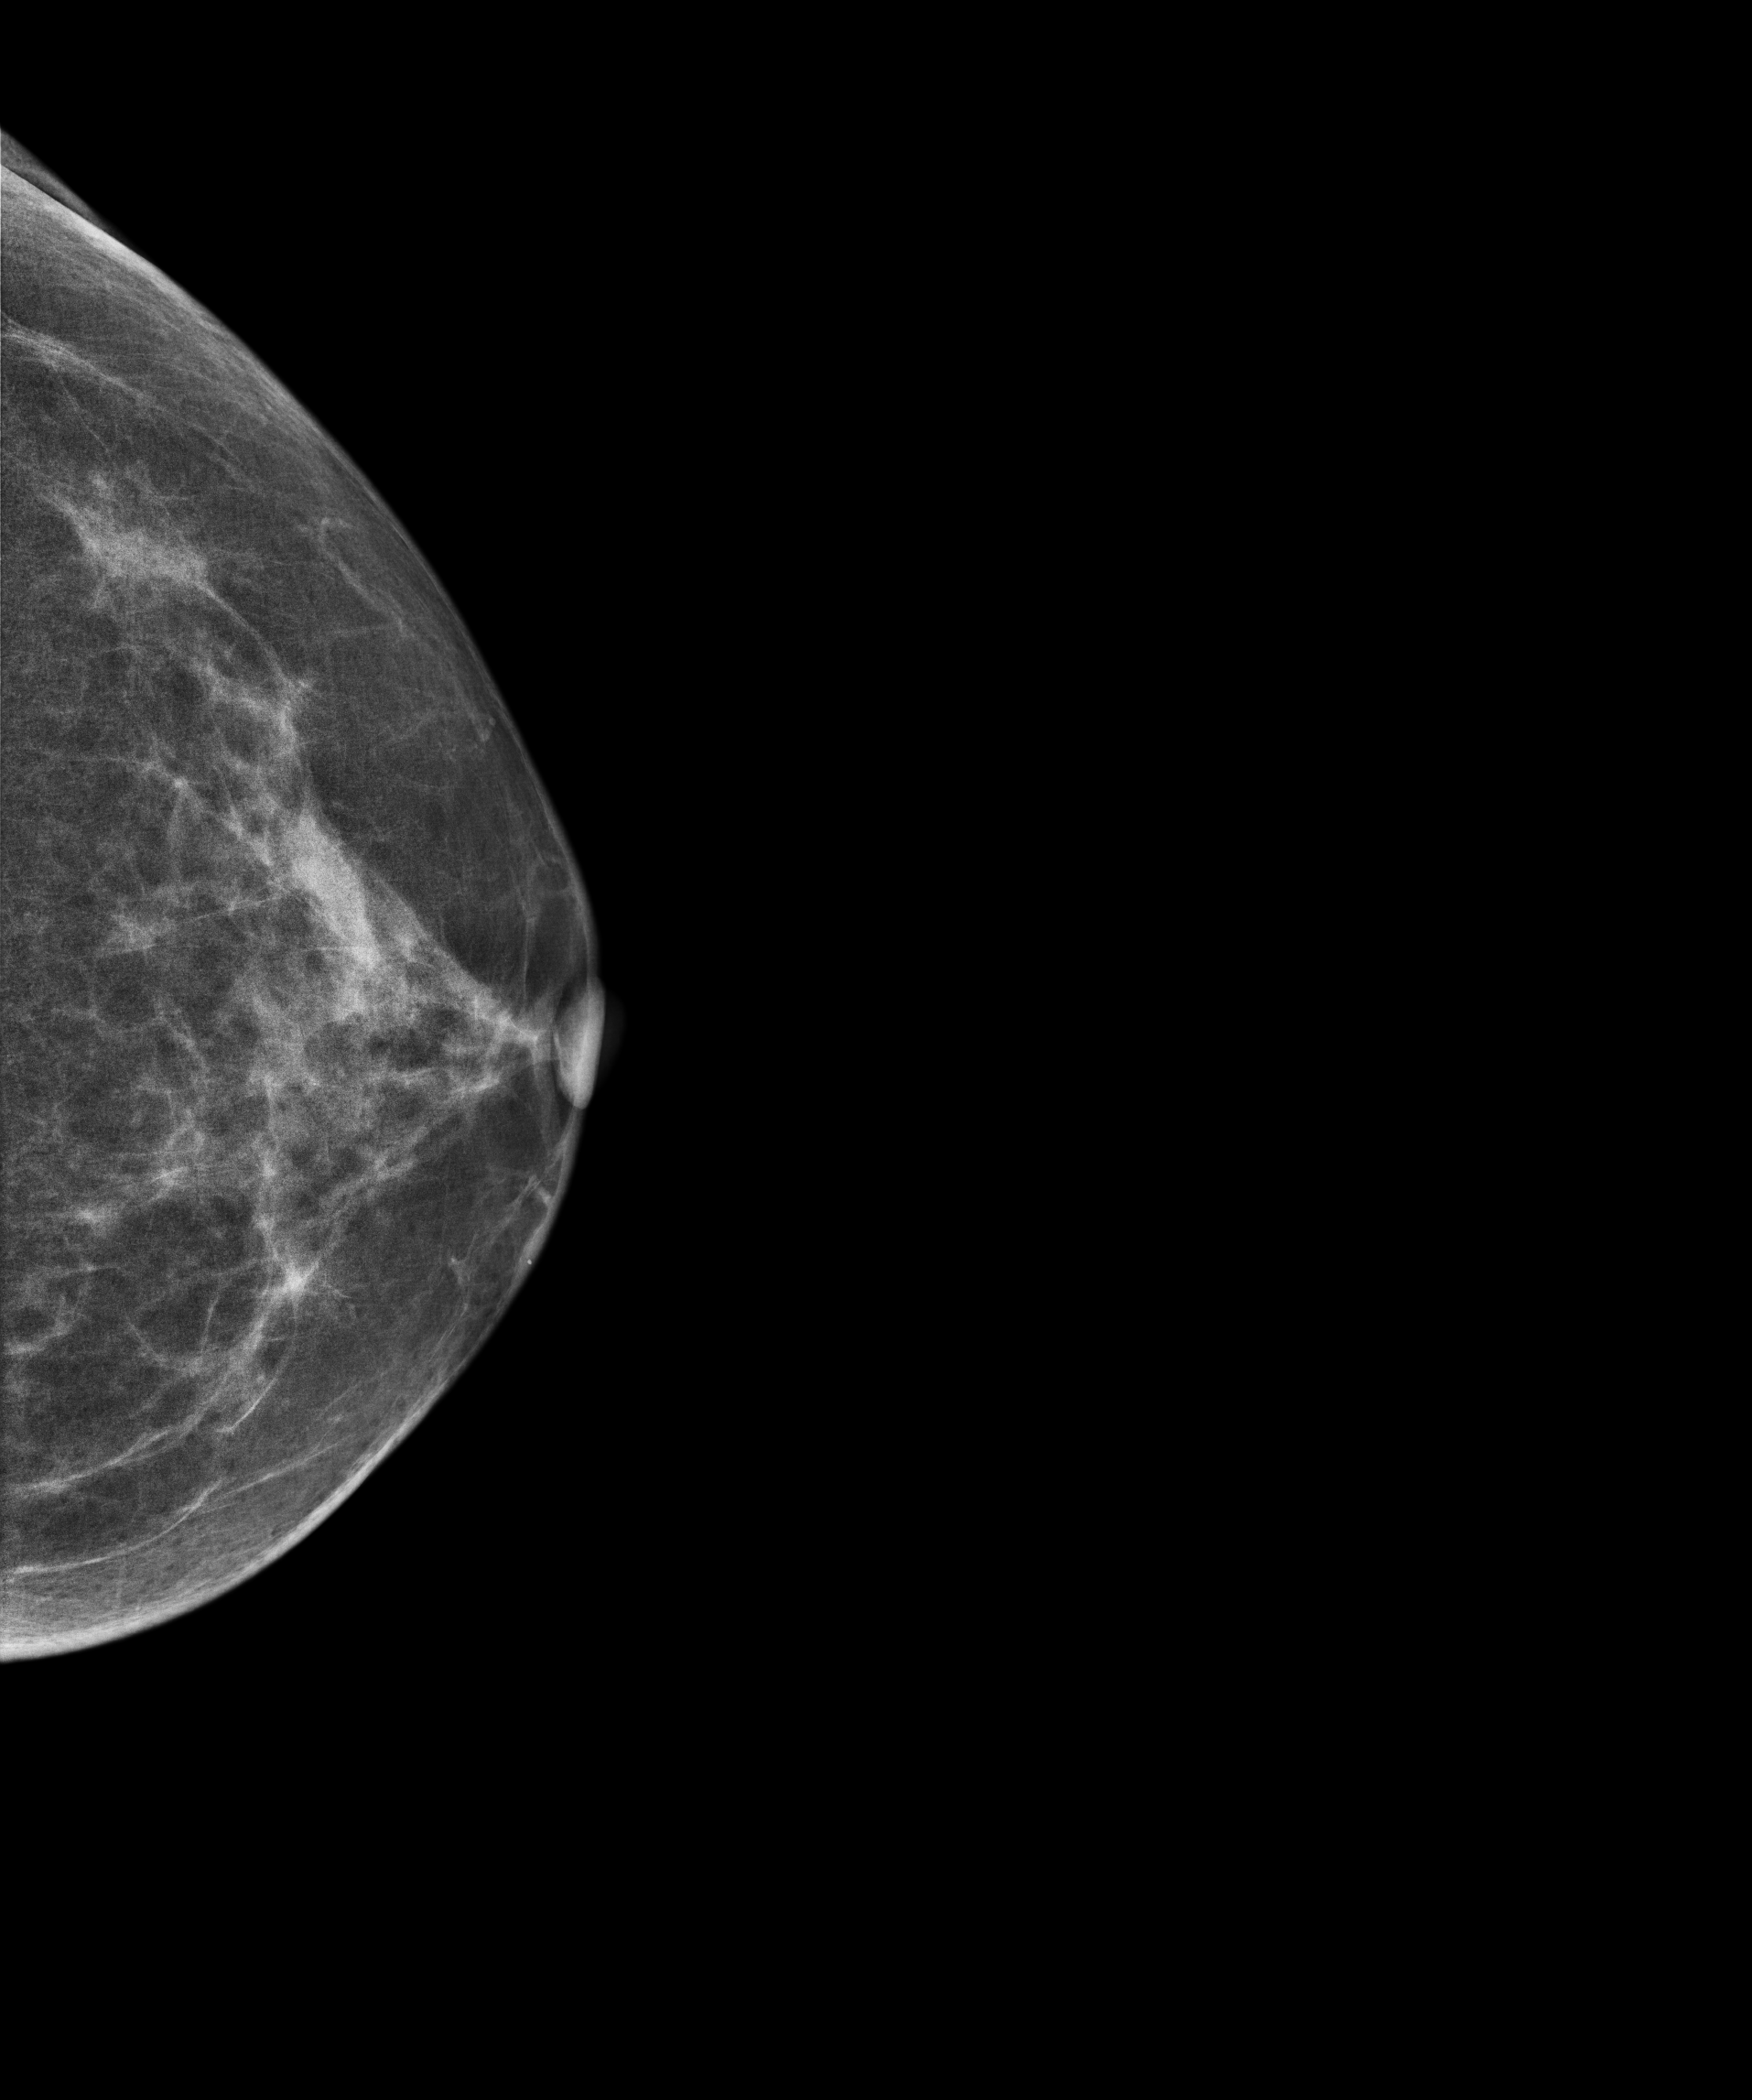
Cranio-caudal mammogram of the left breast. 59 y/o patient.
Contralateral breast — no documented abnormality on this side.